MLO mammogram of the left breast. 51-year-old patient.
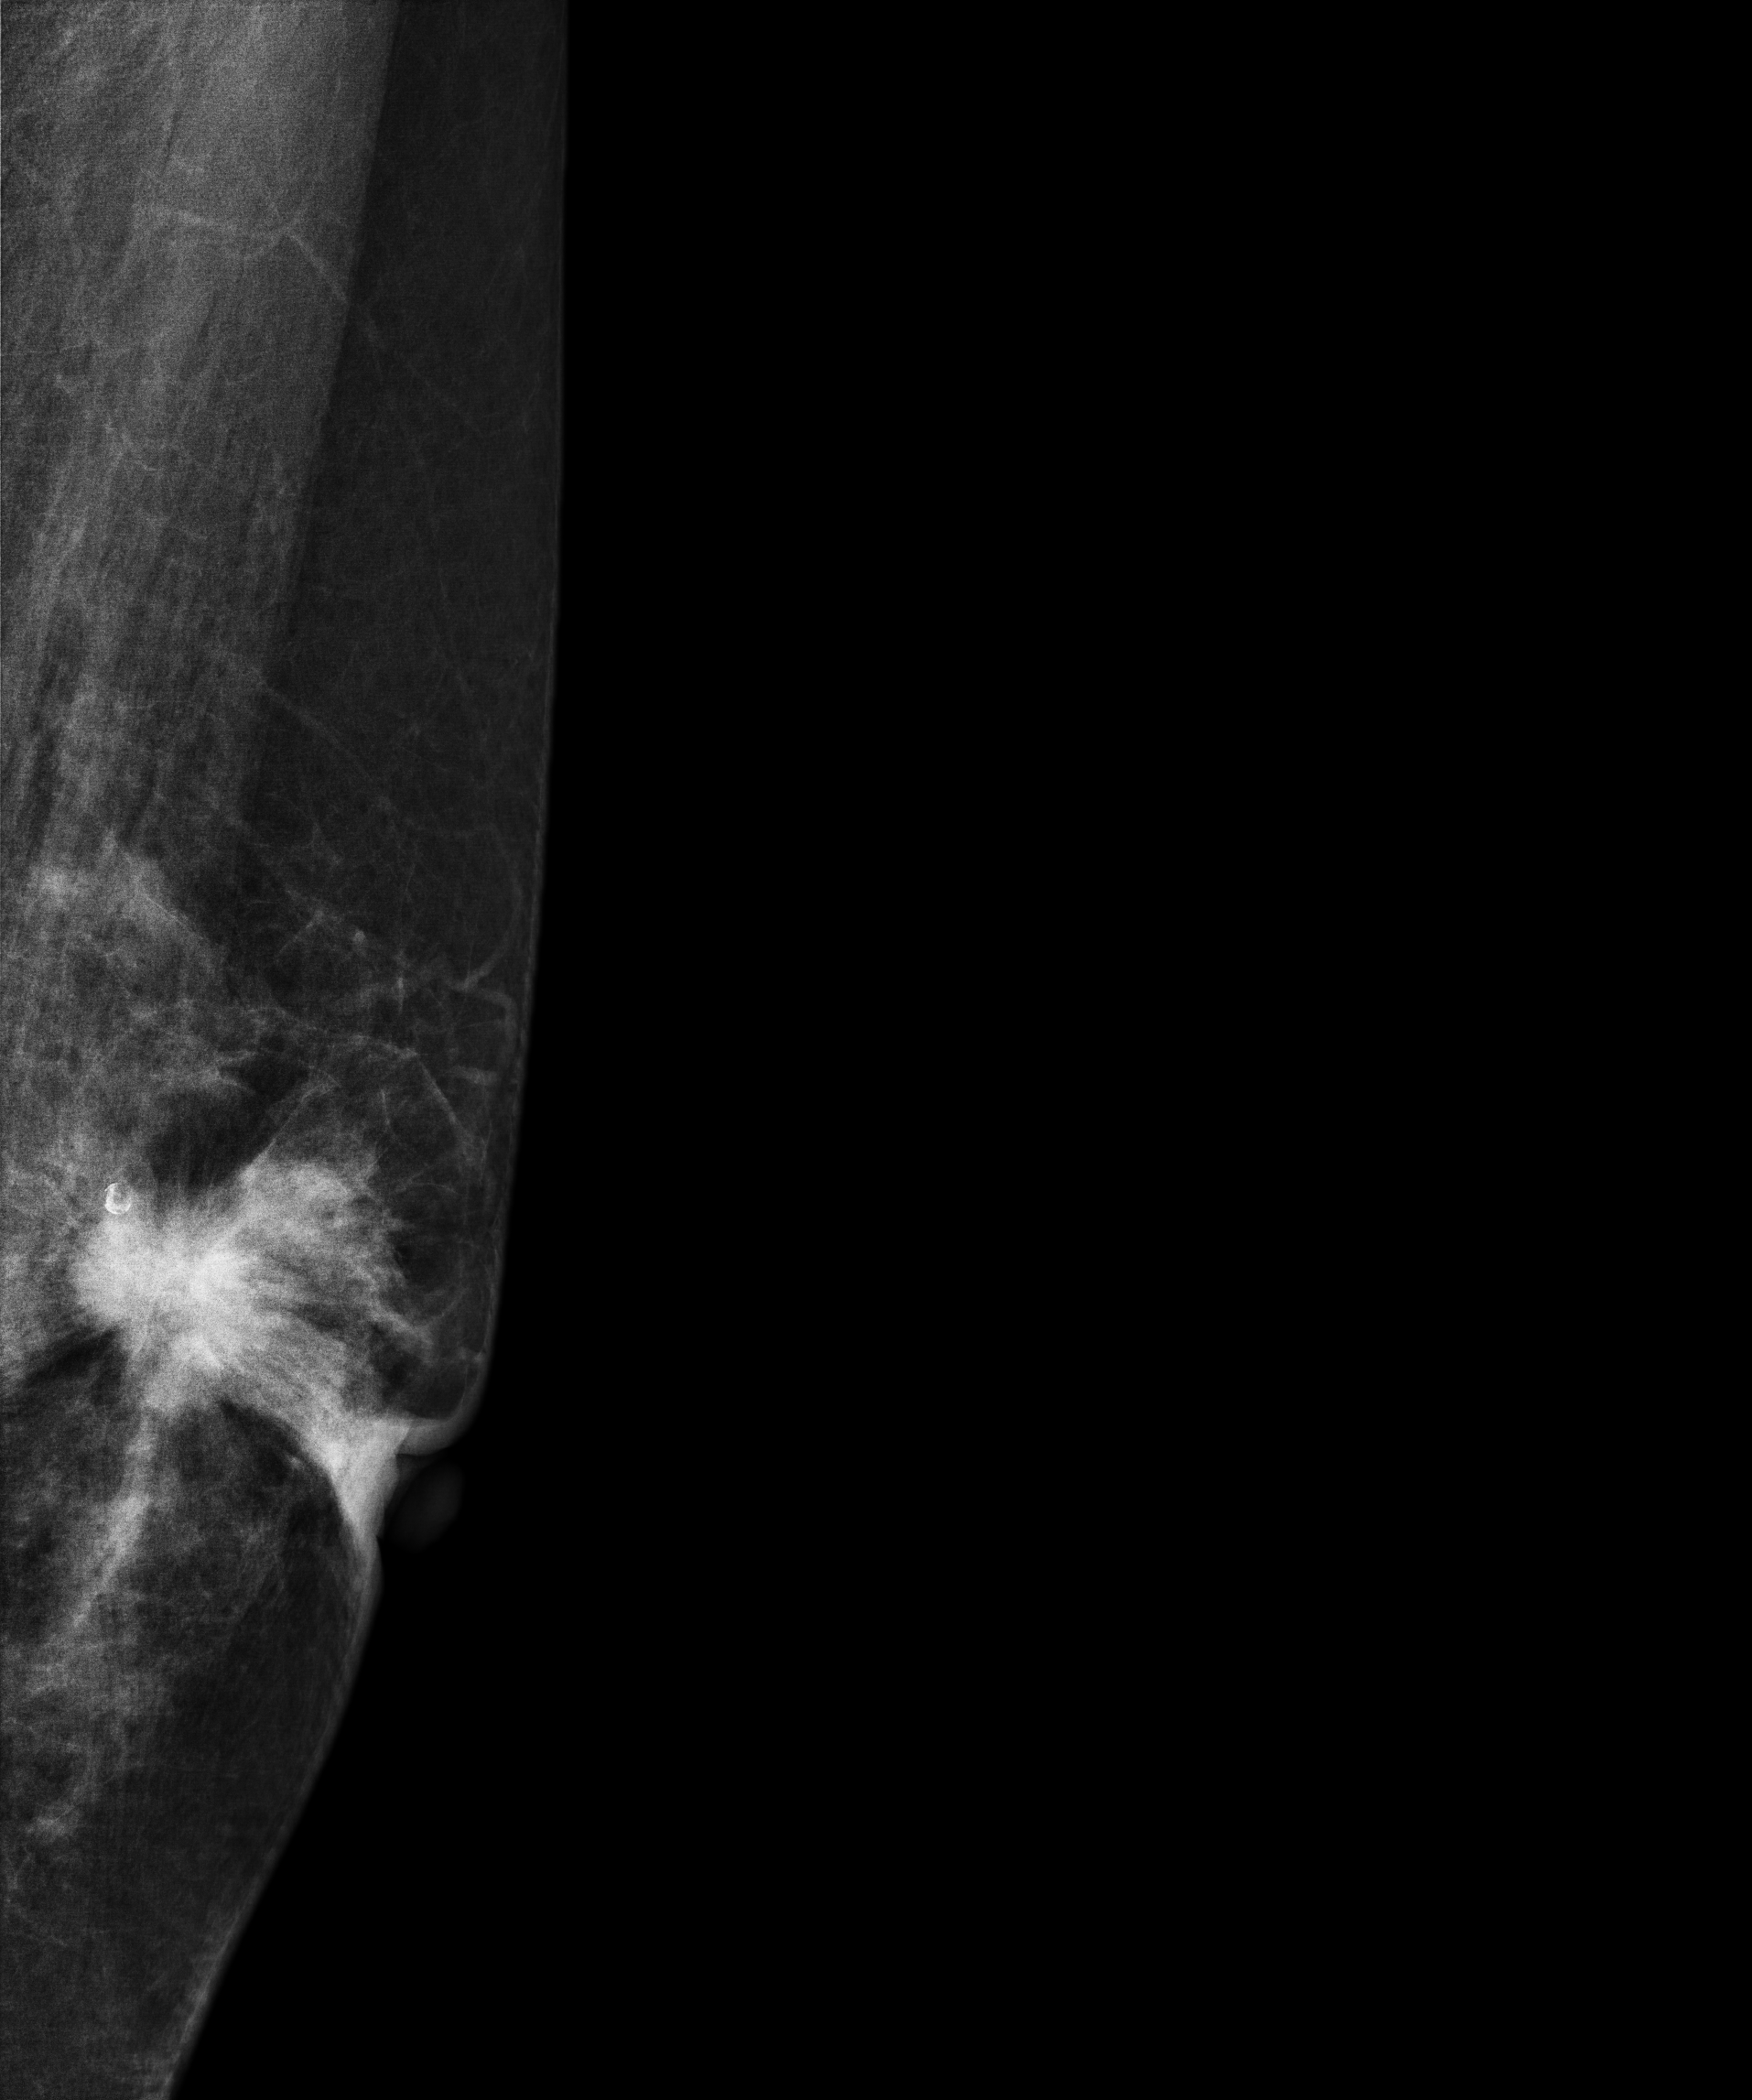
This breast has a mass, histologically confirmed malignant.